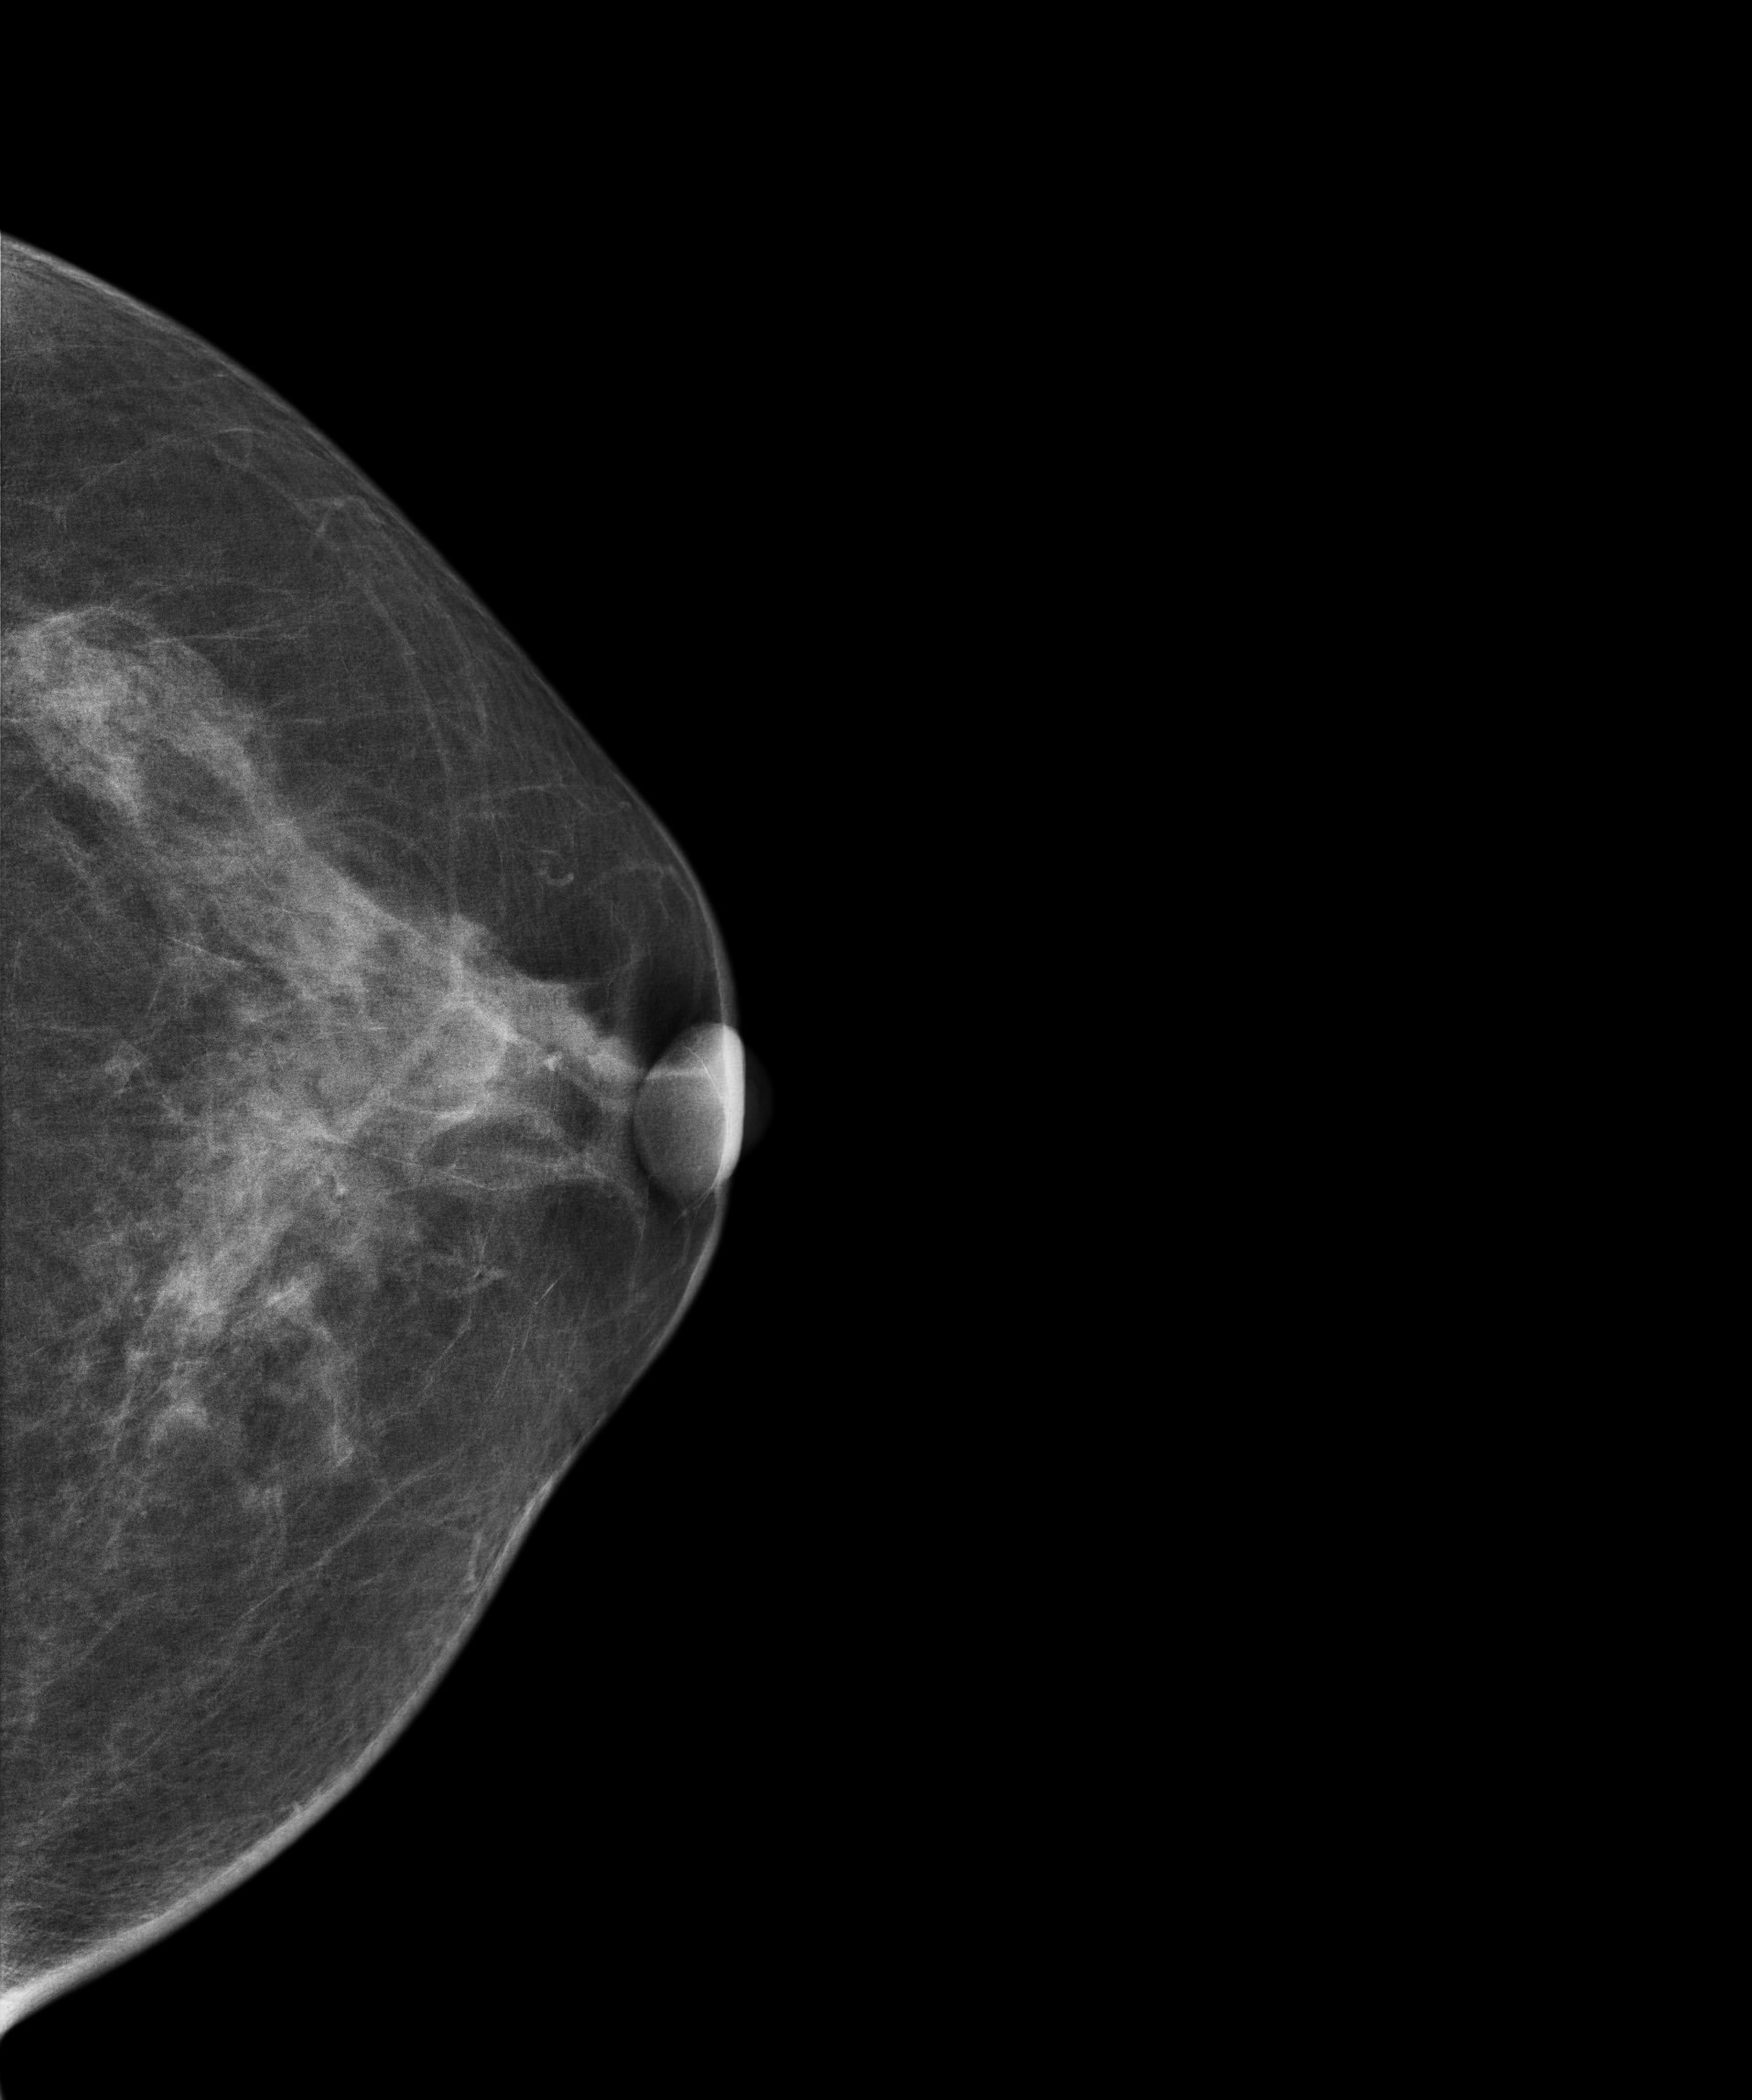
Digital mammography. Left breast, cranio-caudal projection. Patient age 50.
Contralateral breast — no documented abnormality on this side.